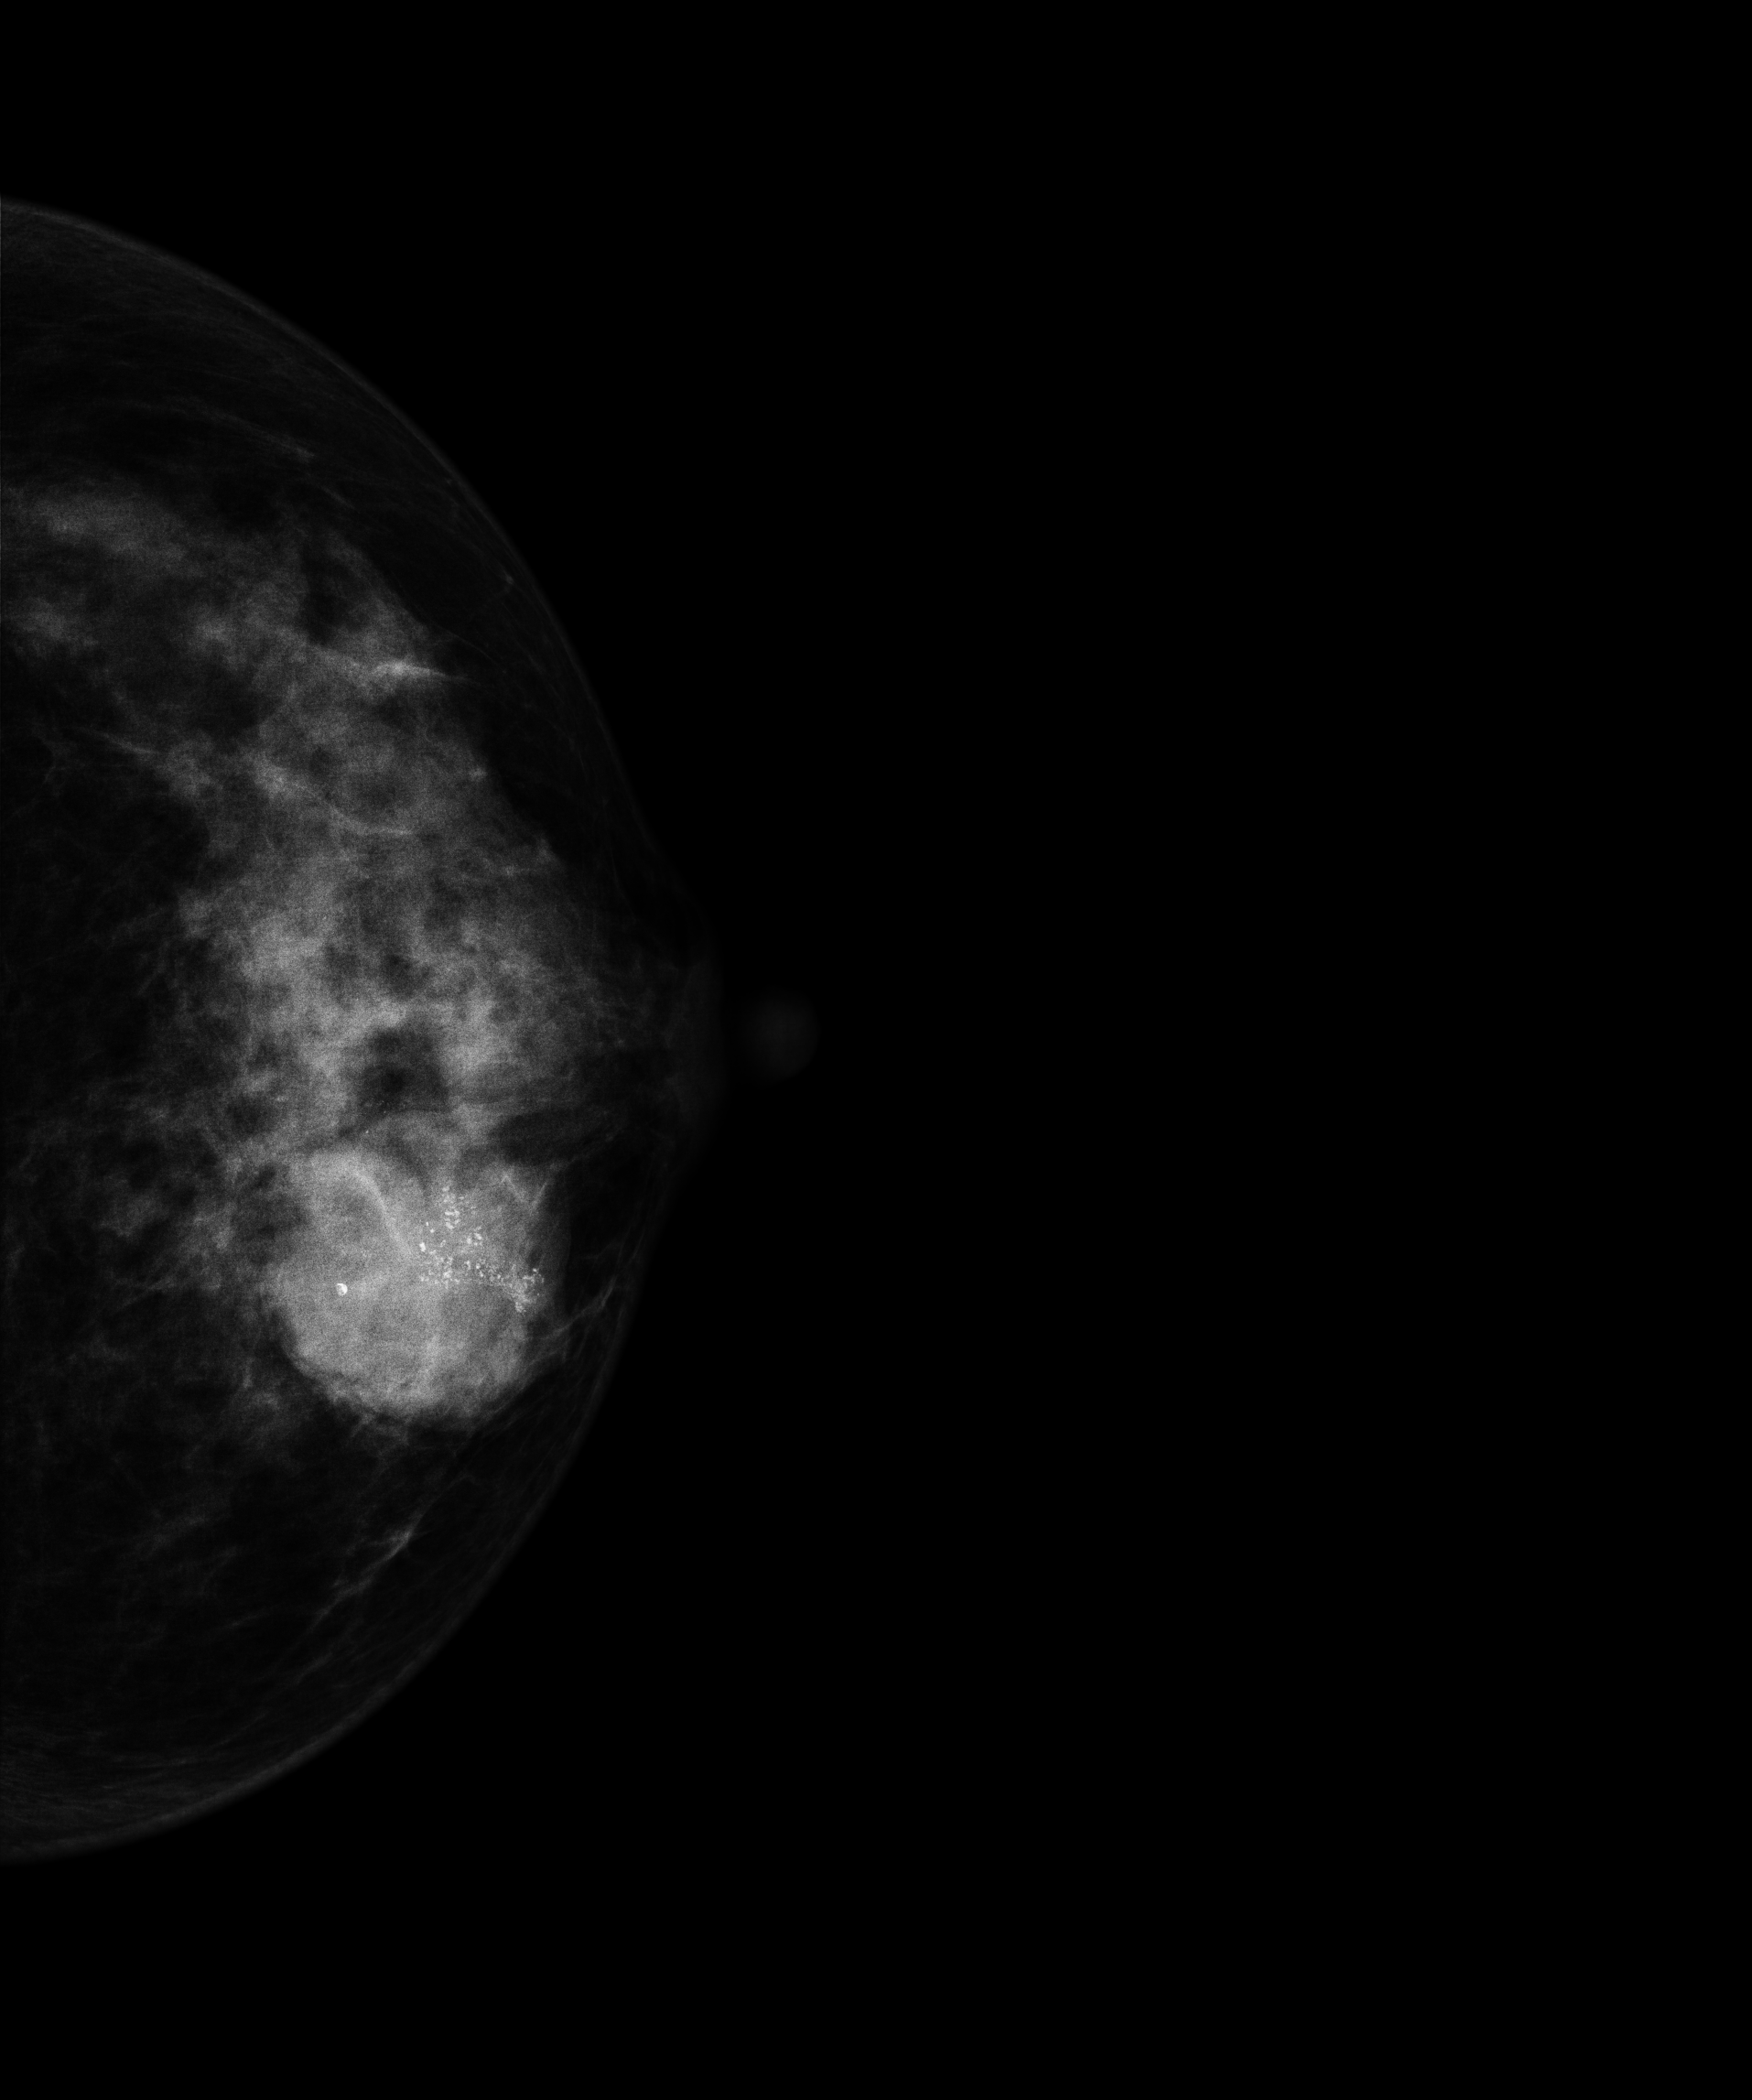
Left-breast mammogram, cranio-caudal. 49 y/o patient.
This breast has a mass and calcifications, biopsy-proven malignant.